Mammogram, left breast, medio-lateral oblique view. Patient age 48.
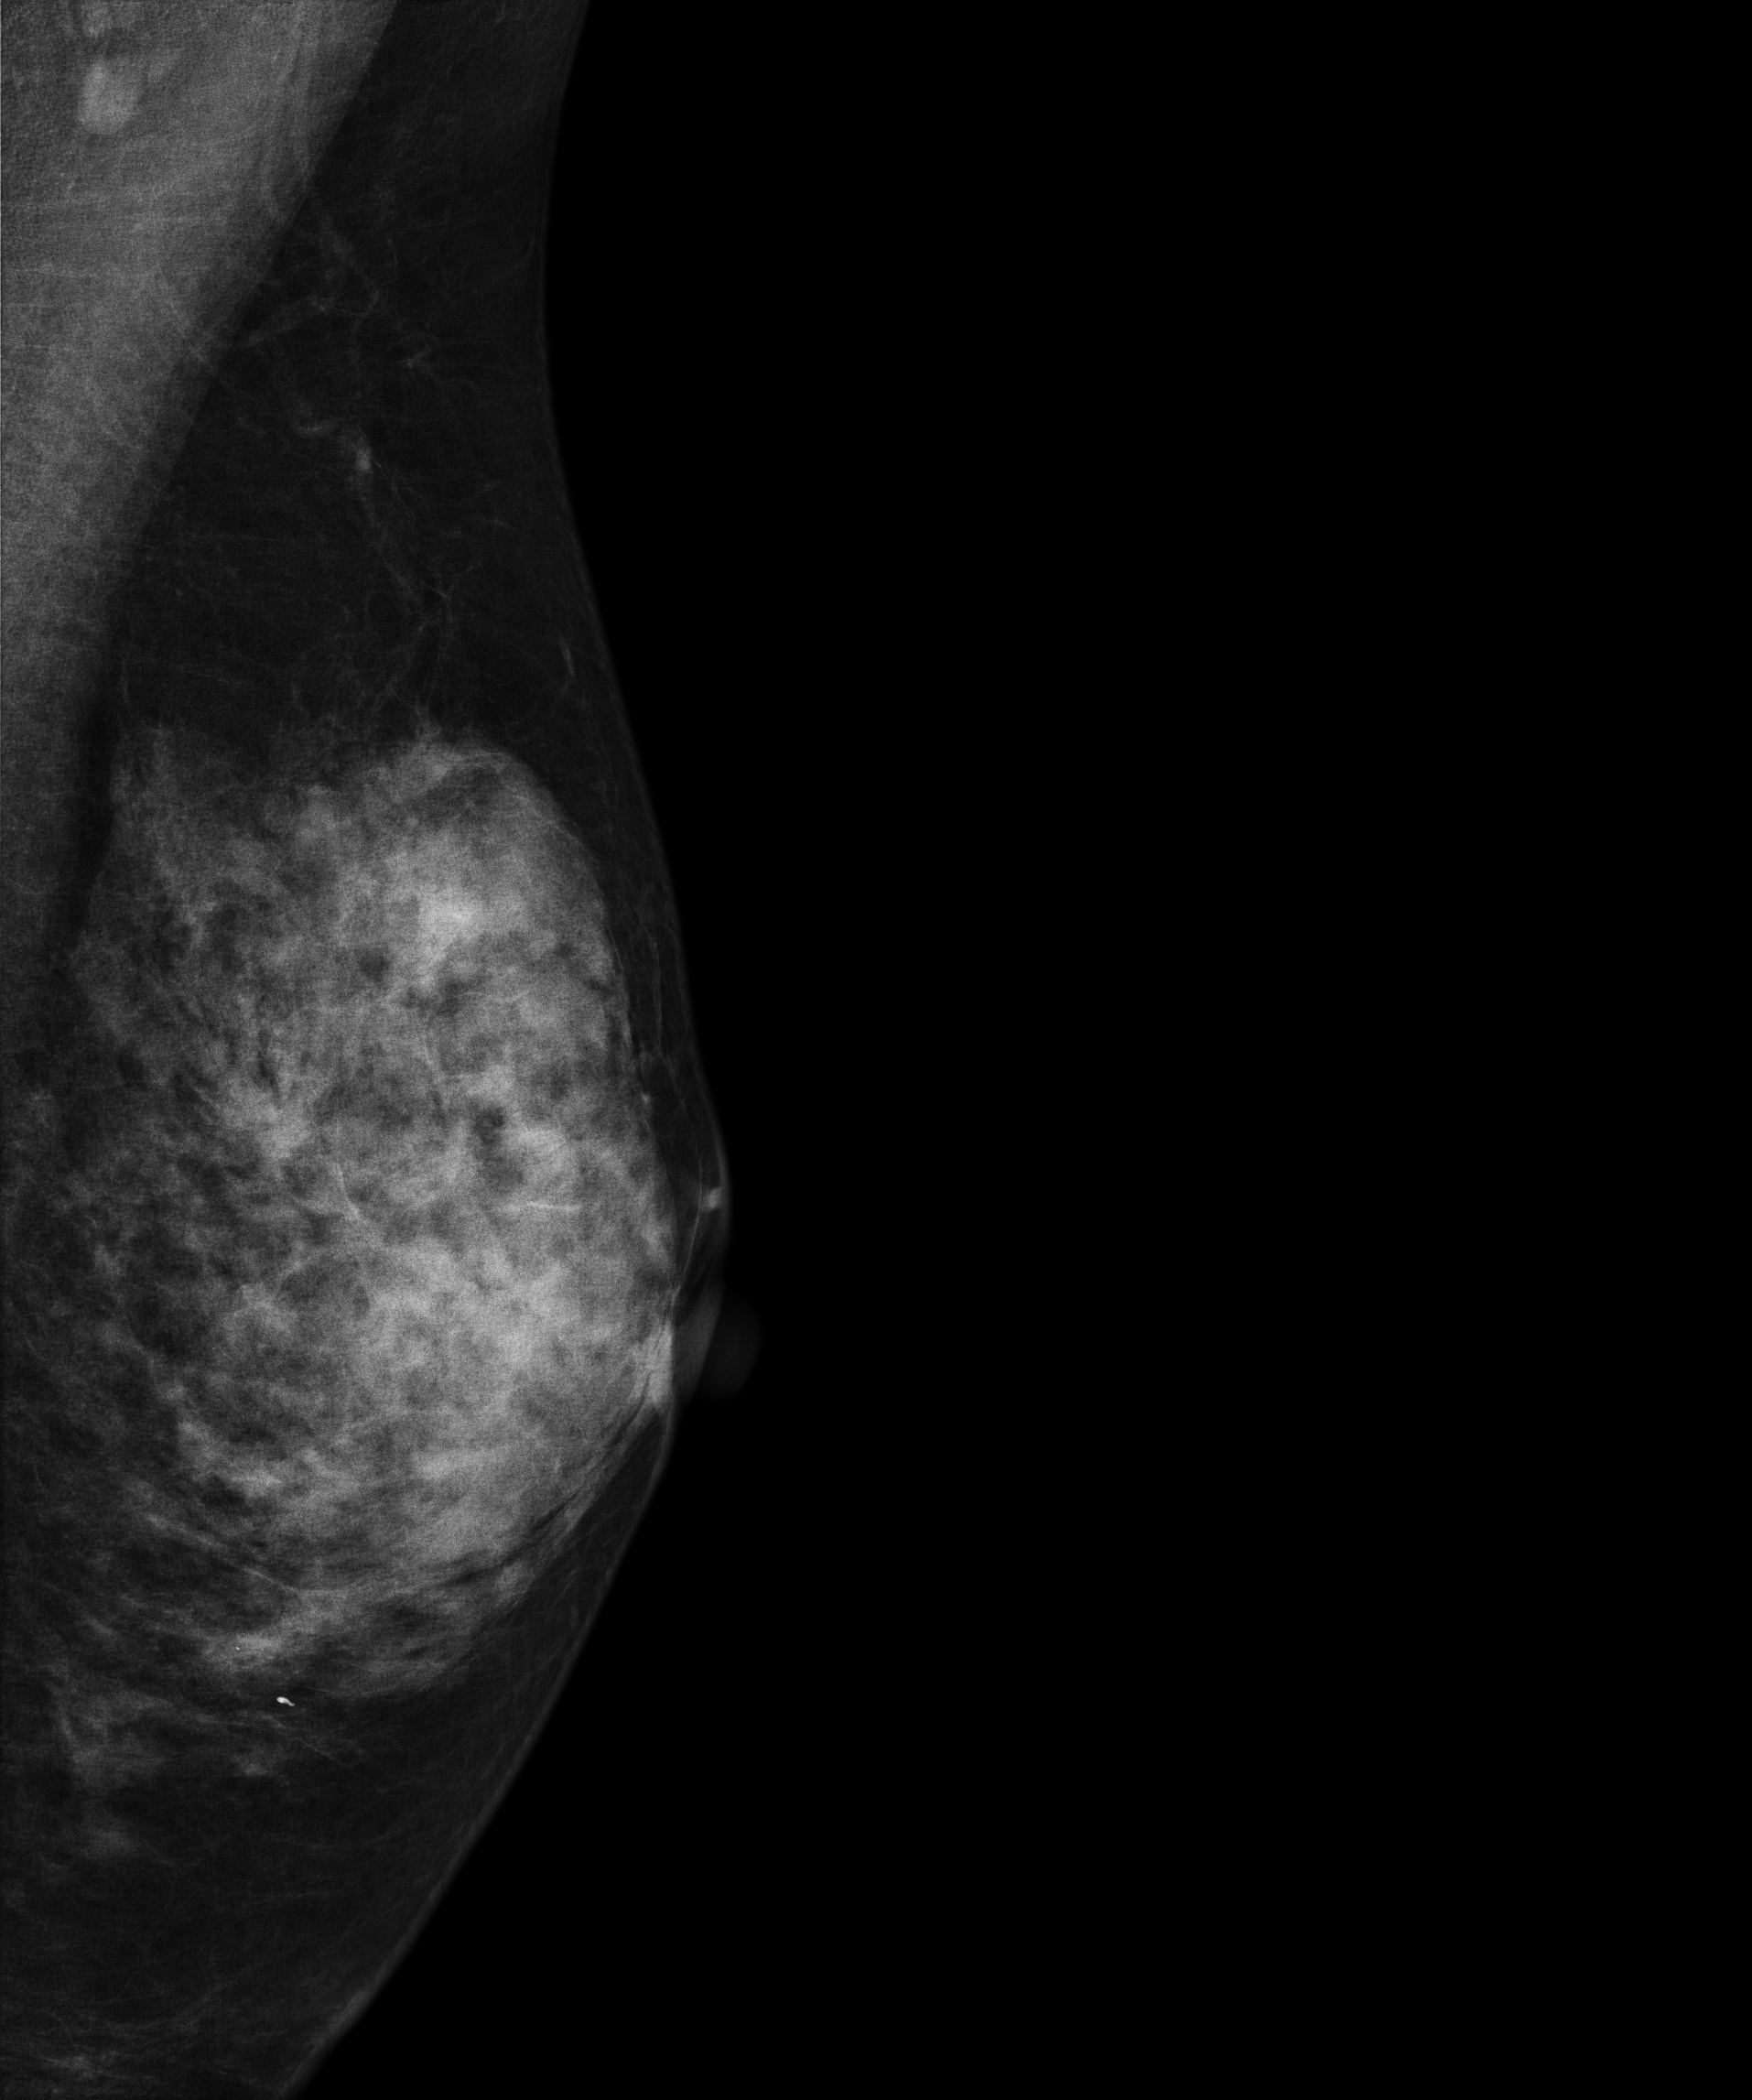
This breast has a mass, pathology-confirmed malignant.